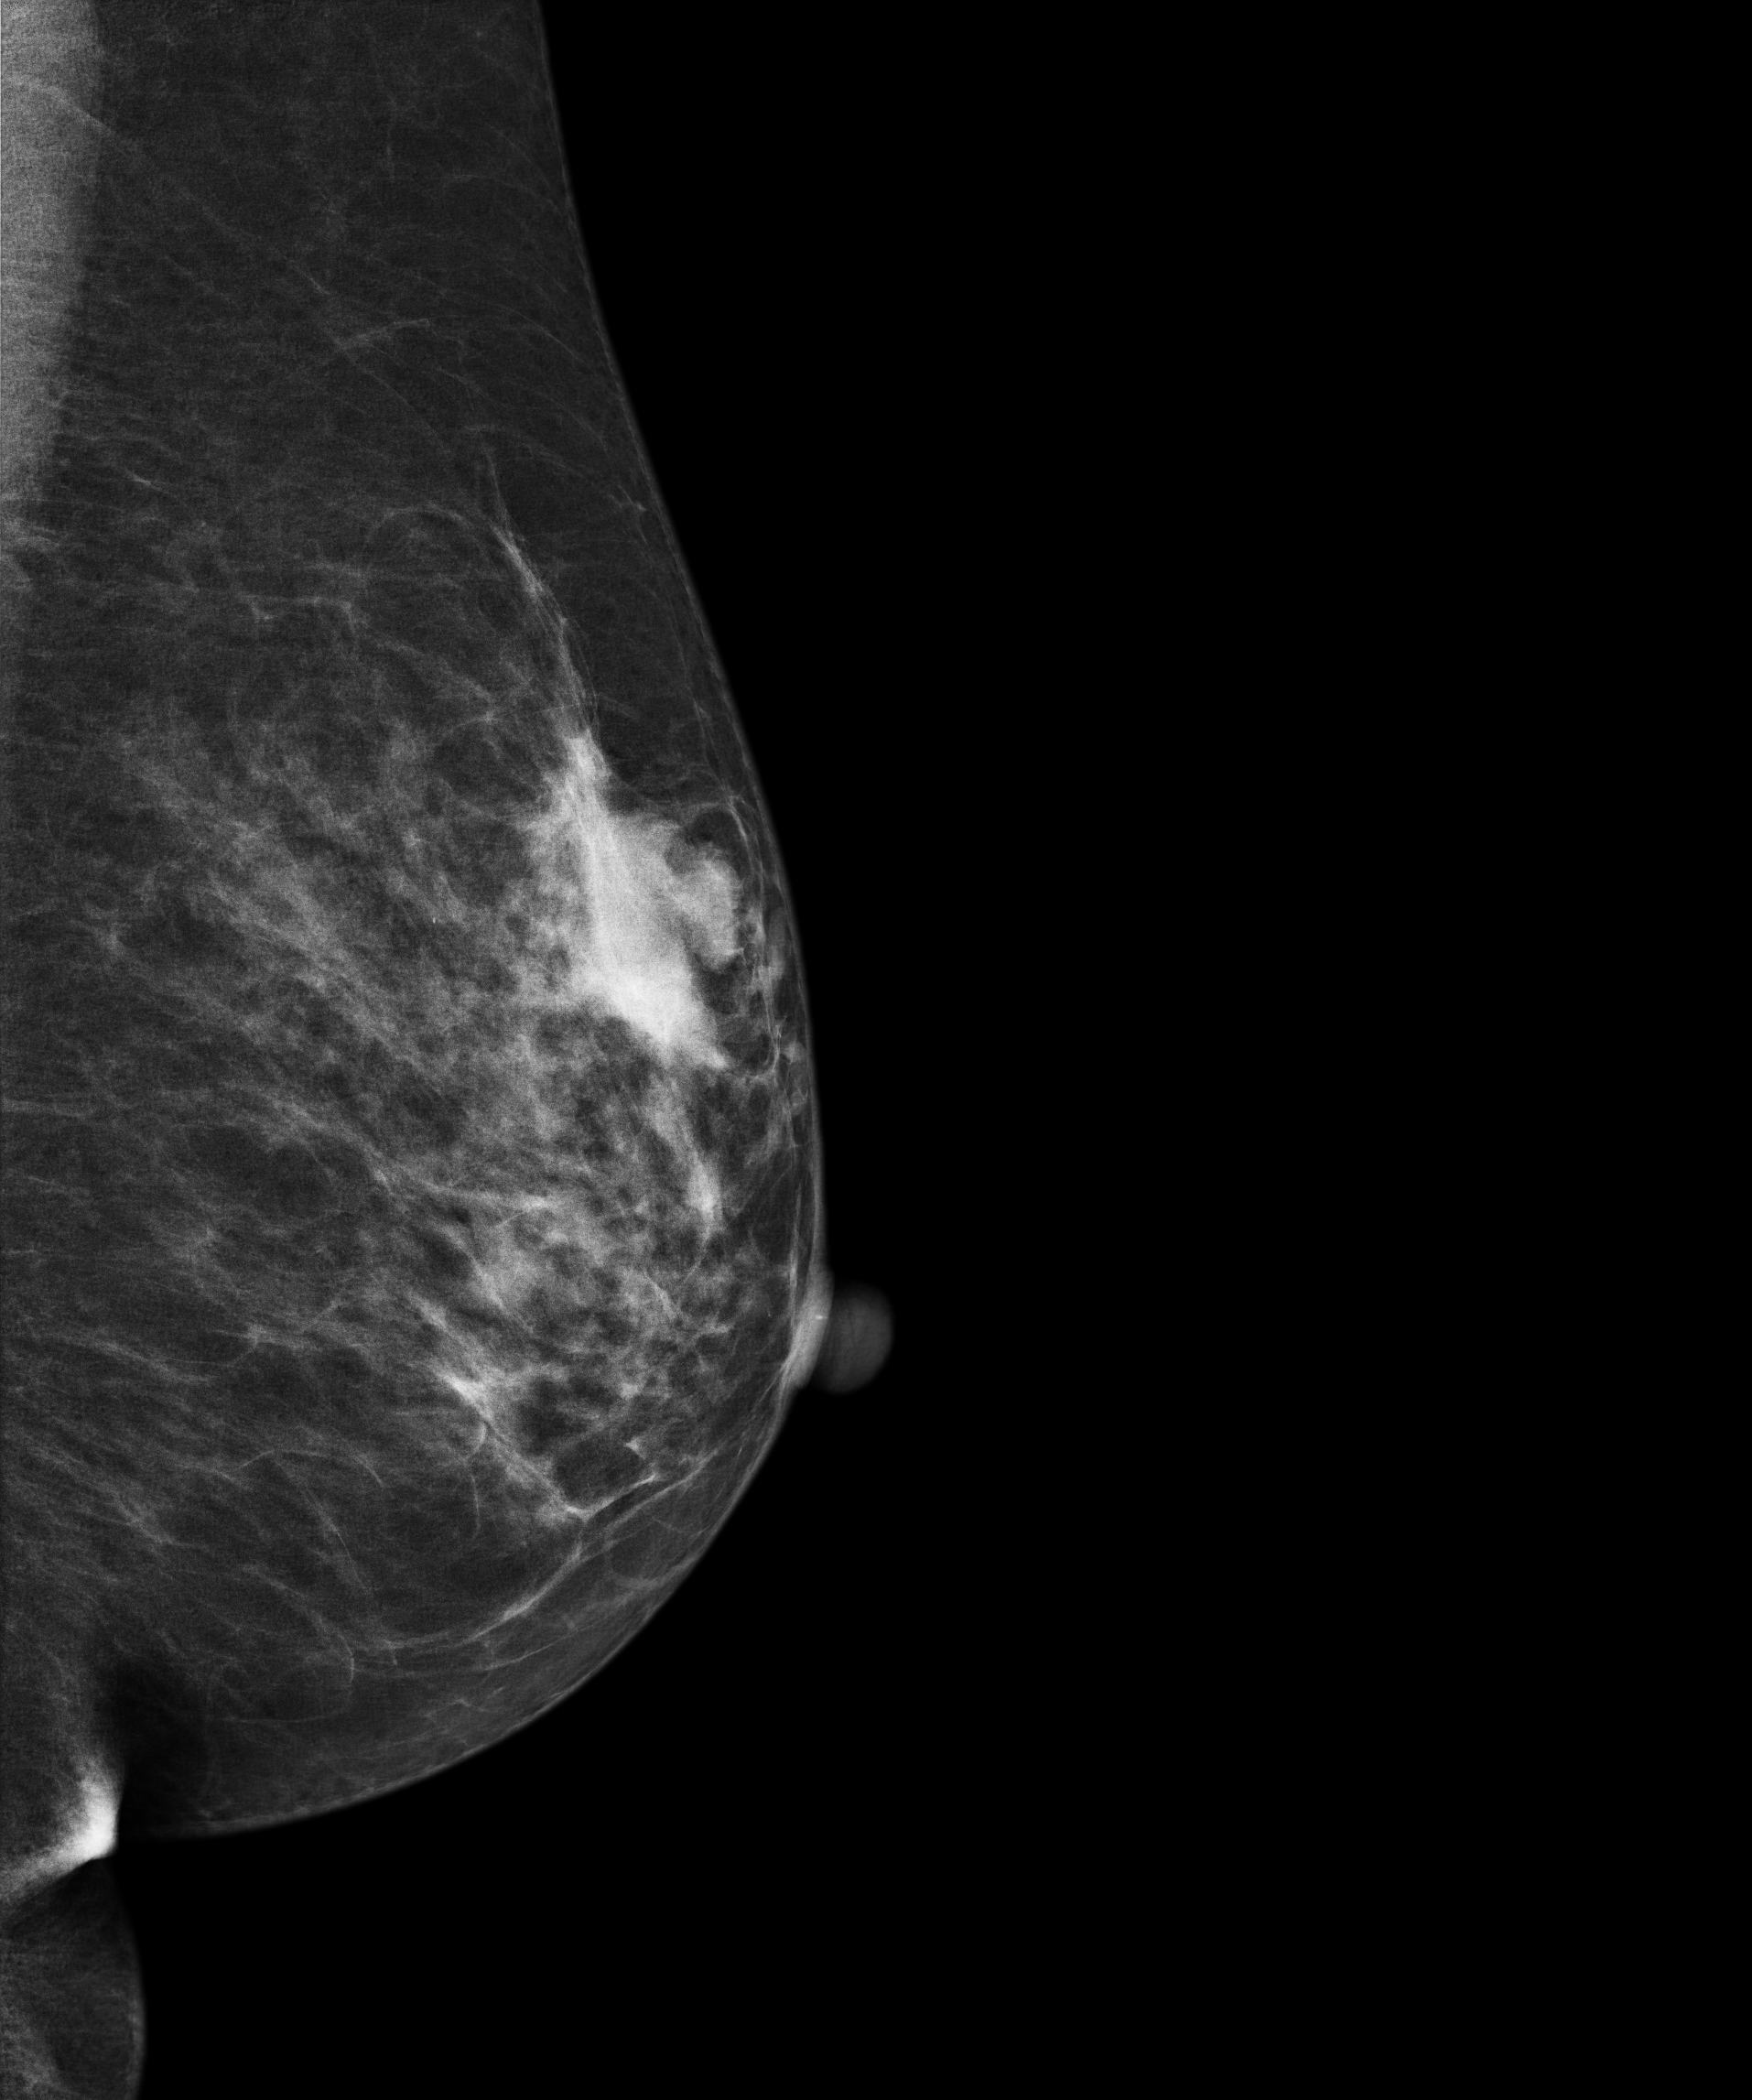
Digital mammography. Left breast, MLO projection. Patient age 62.
This breast has a mass, histologically confirmed malignant. Molecular subtype: HER2-enriched.